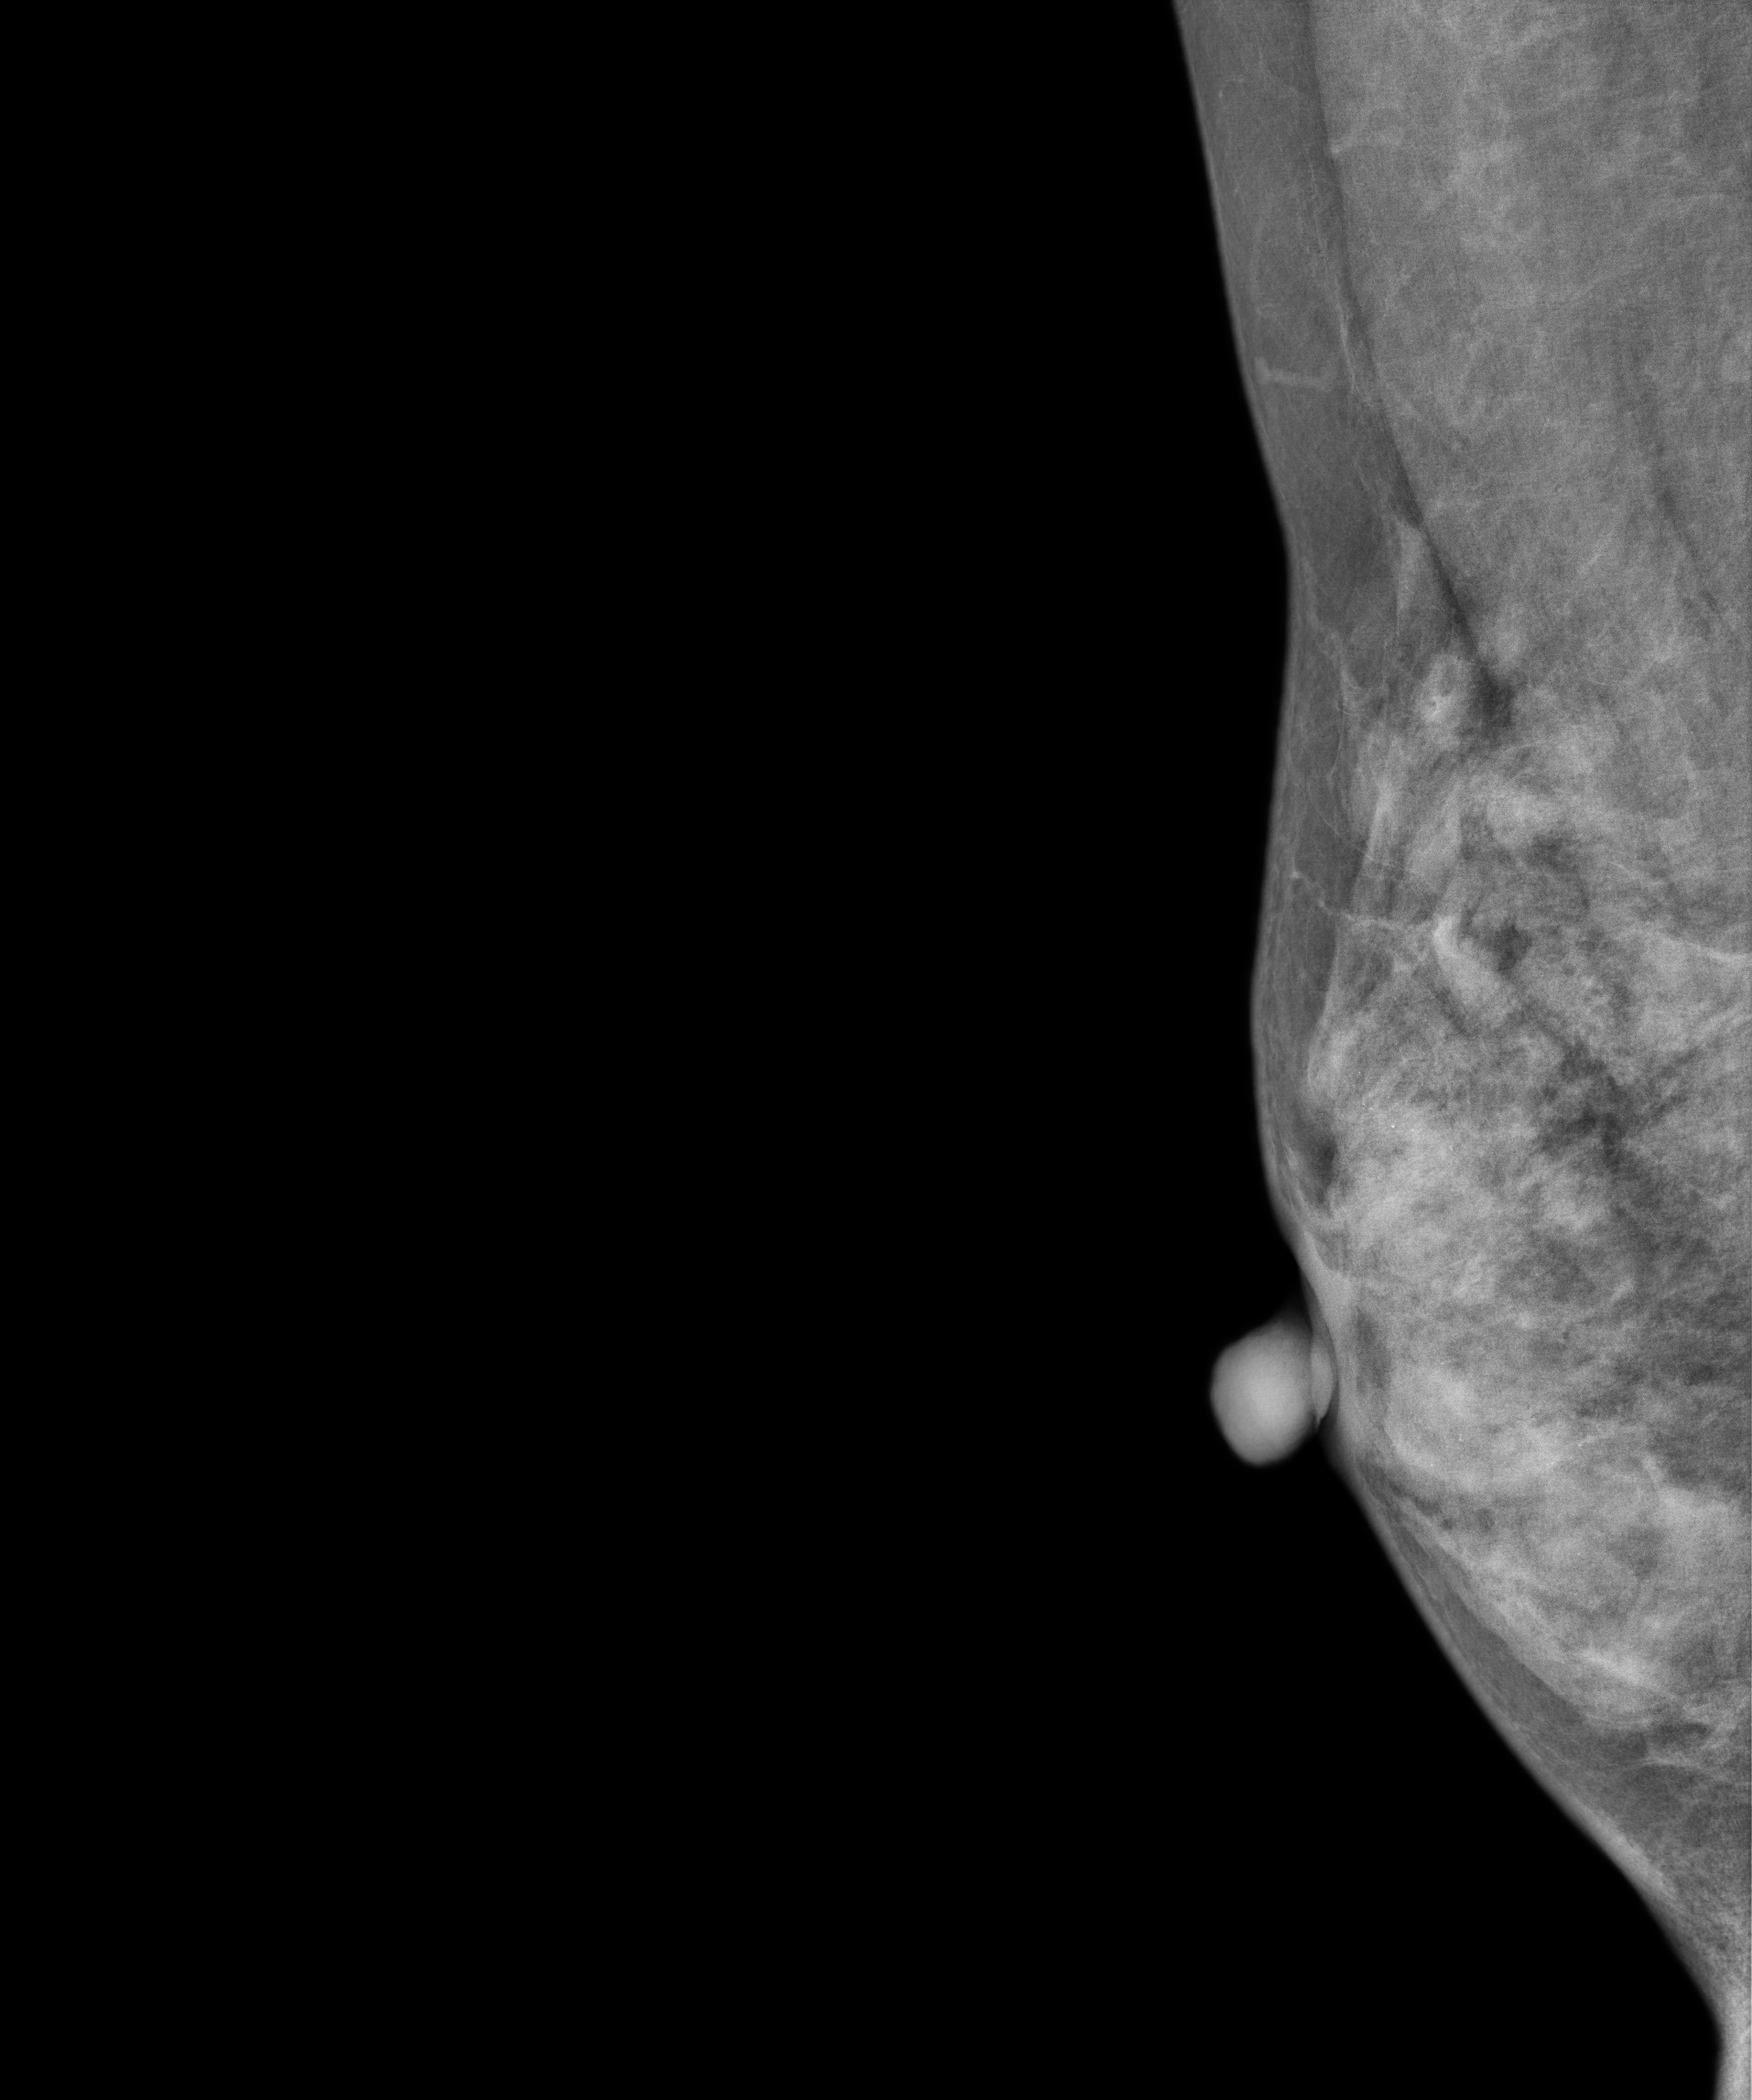
Mammogram — right medio-lateral oblique. 50 y/o patient.
This breast has a mass and calcifications, biopsy-proven malignant.